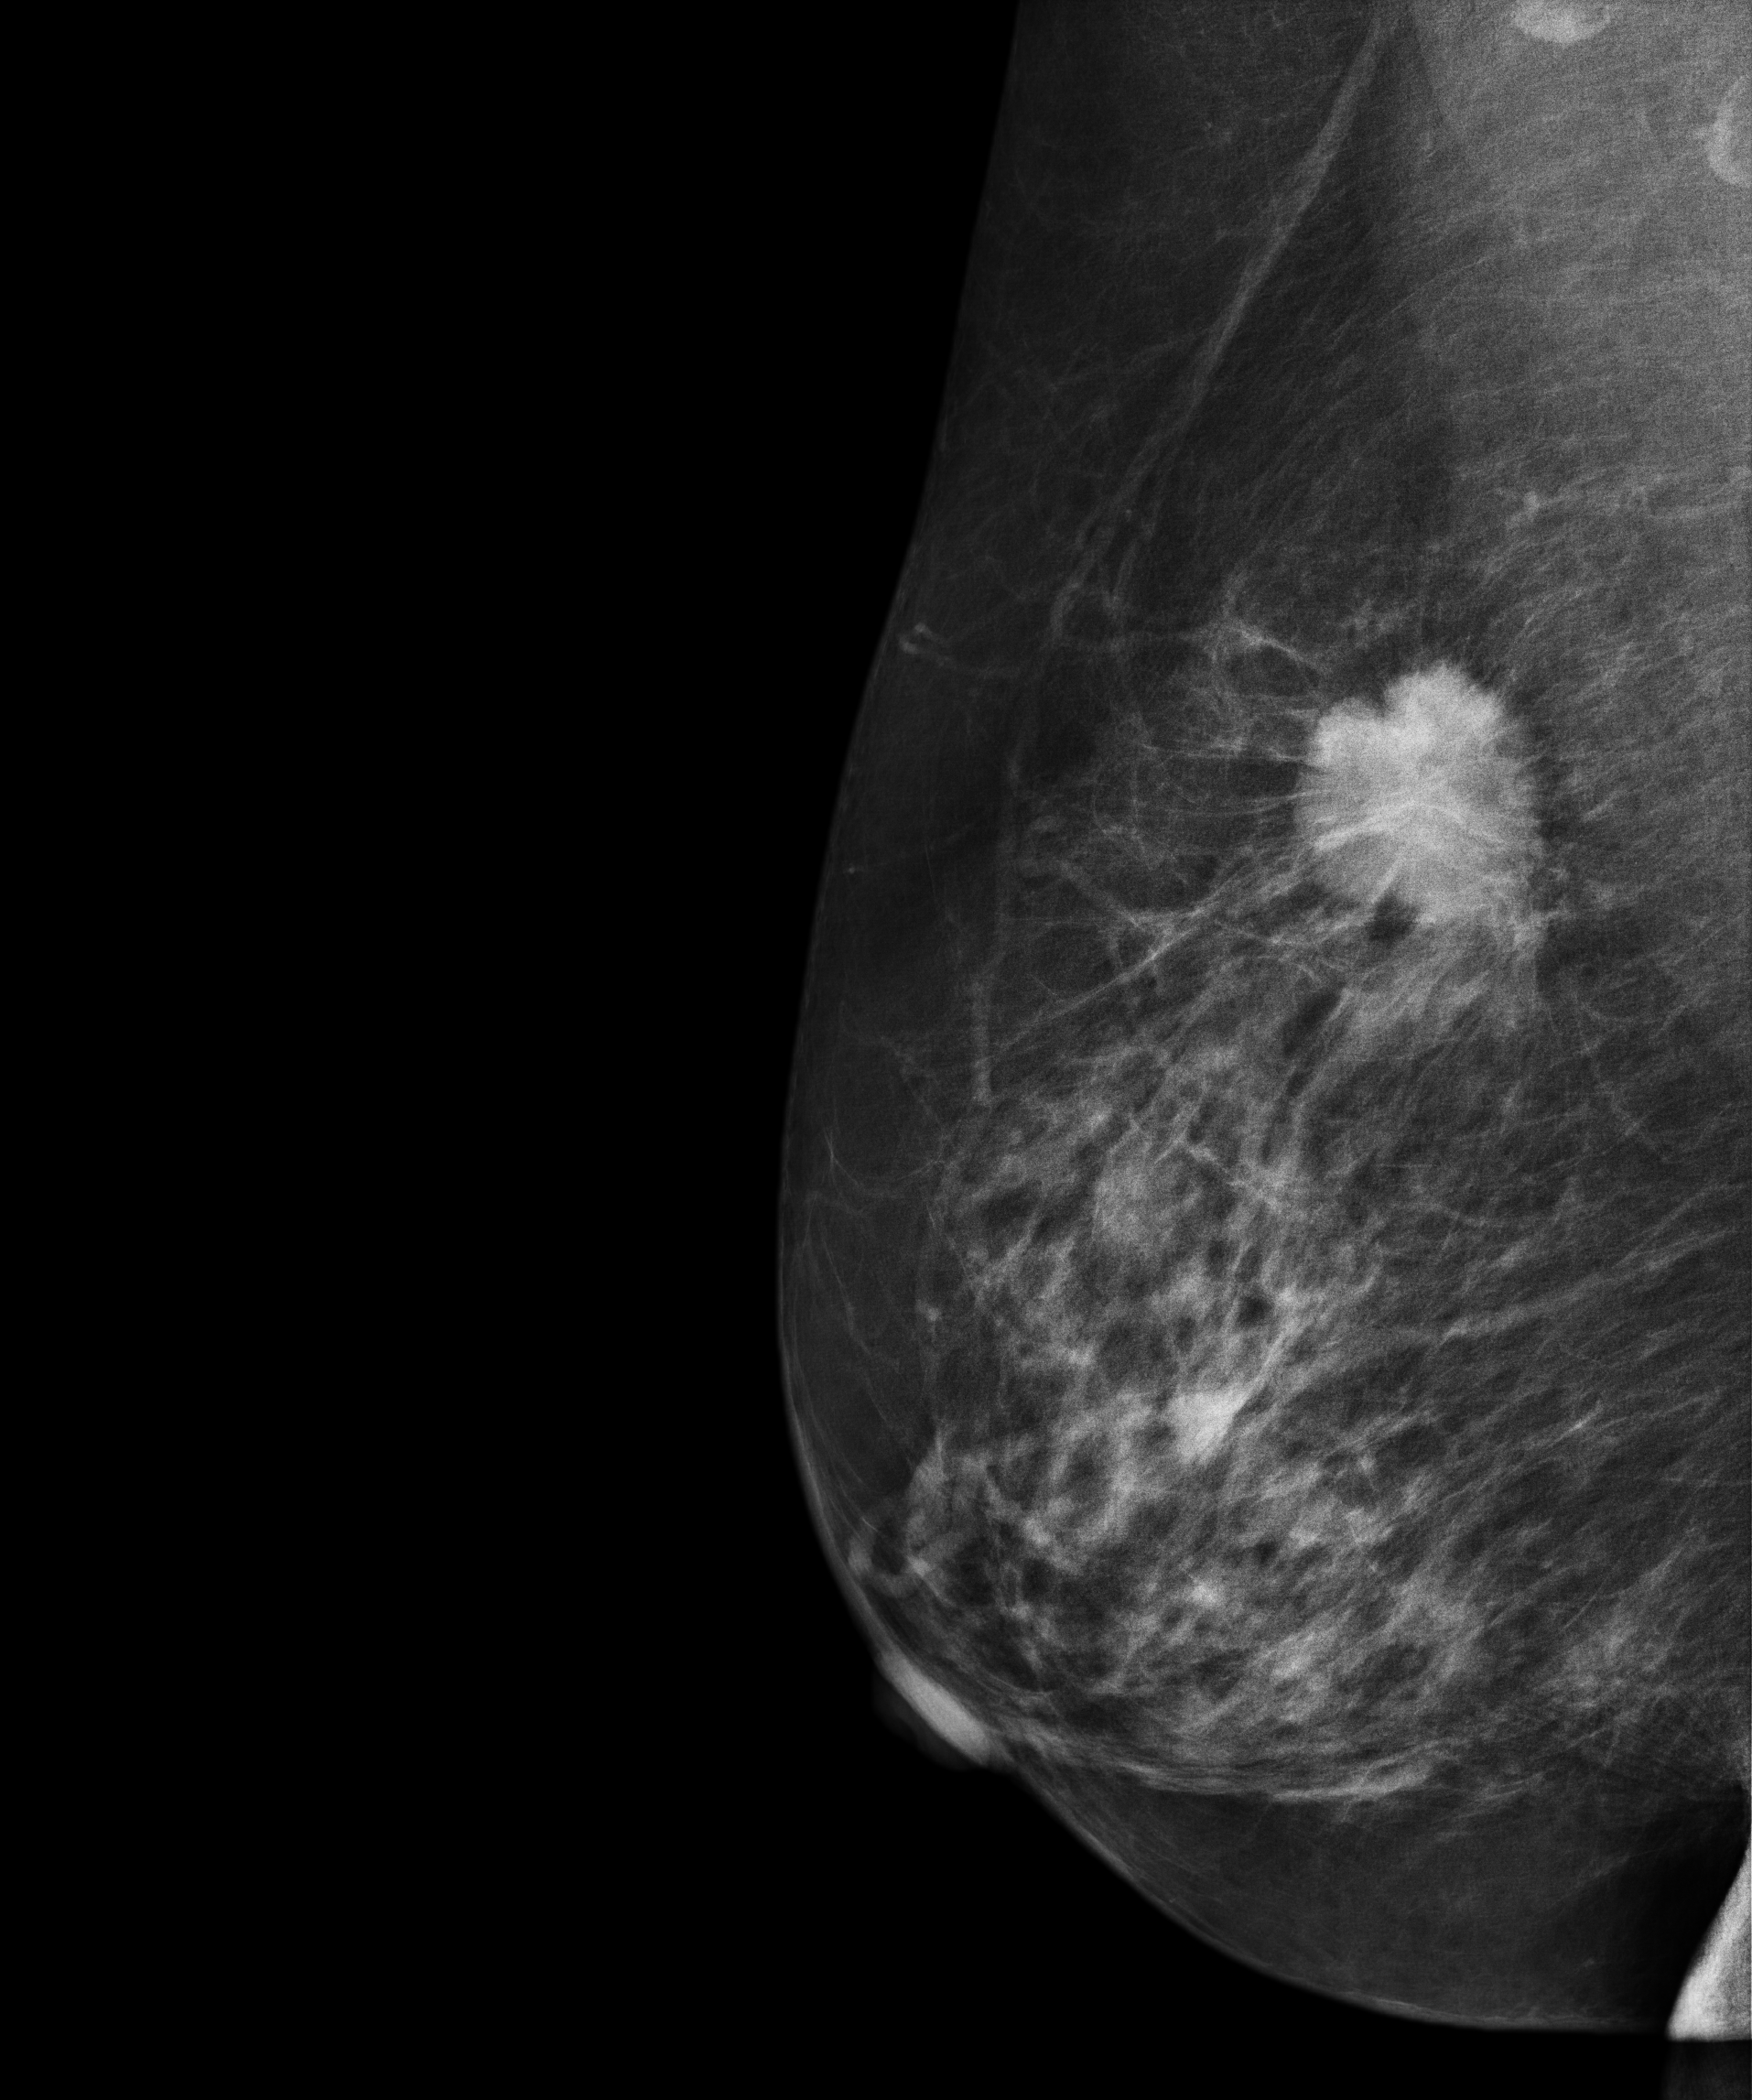
Right-breast mammogram, MLO. Patient age 66.
This breast has a mass, pathology-confirmed malignant. Molecular subtype: luminal B.